Cranio-caudal mammogram of the right breast. 44 y/o patient.
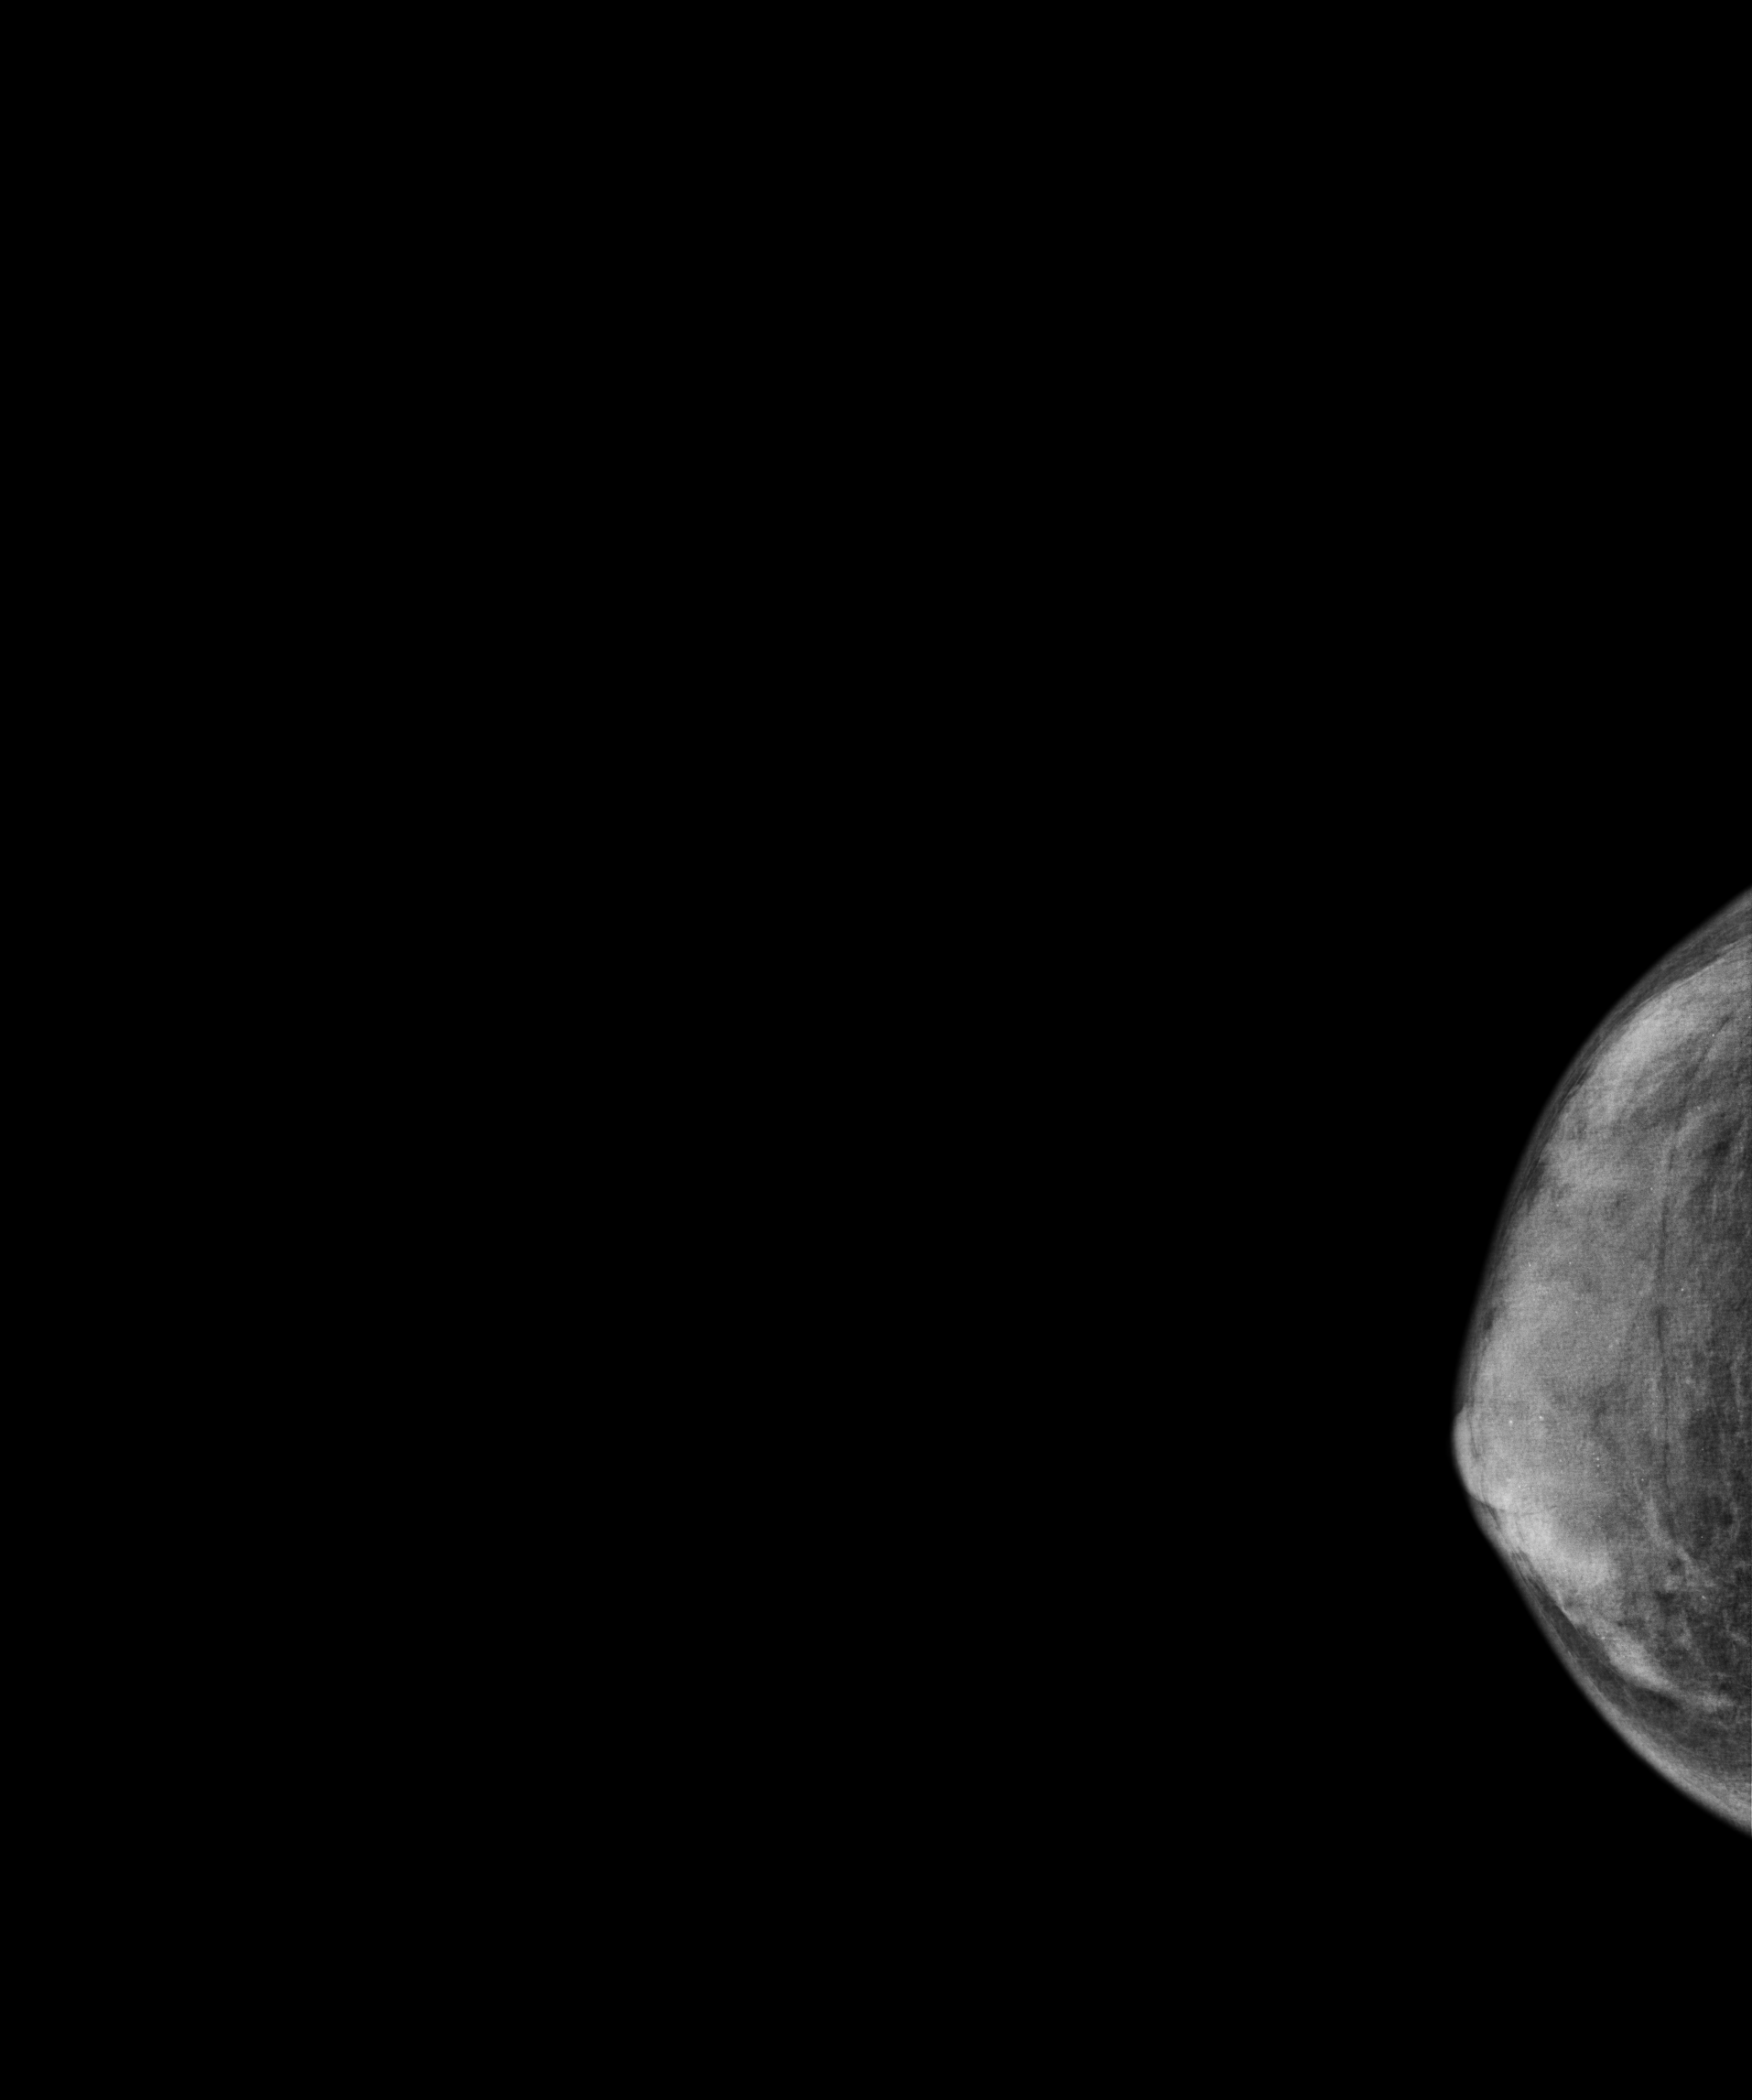
Contralateral breast — no documented abnormality on this side.